MLO mammogram of the right breast. 49-year-old patient.
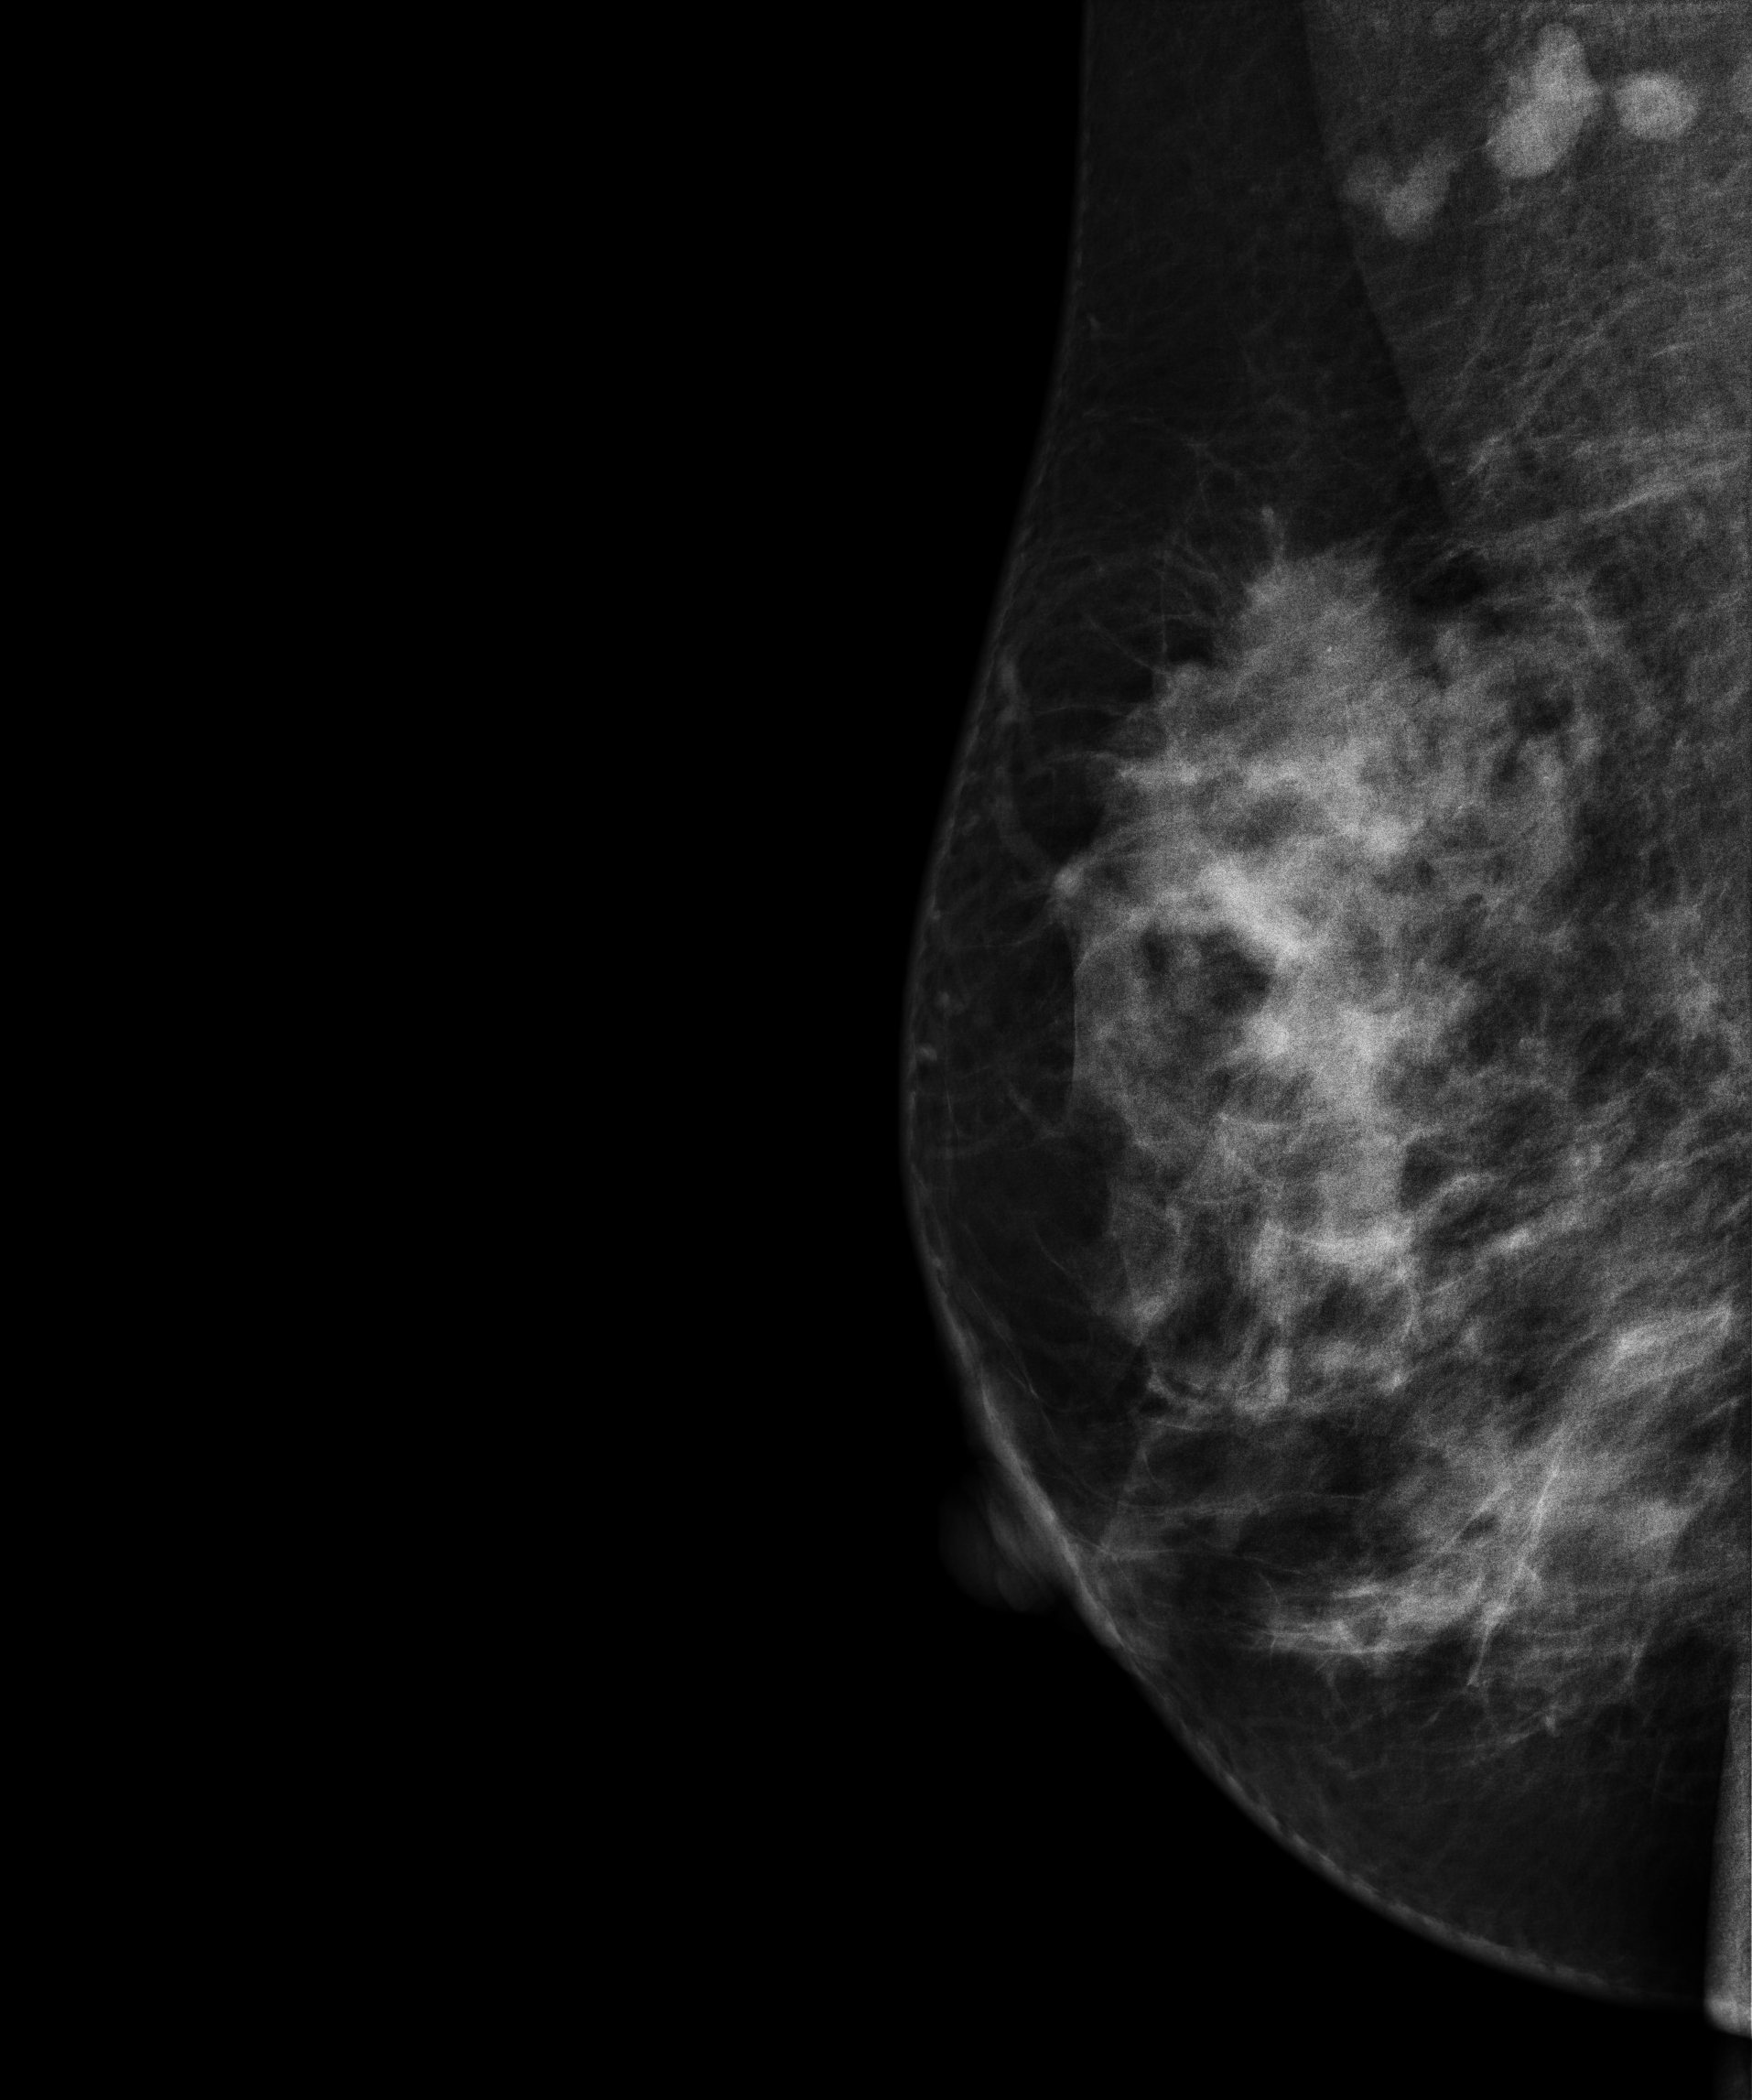
This breast has a mass, biopsy-confirmed malignant. Molecular subtype: luminal B.